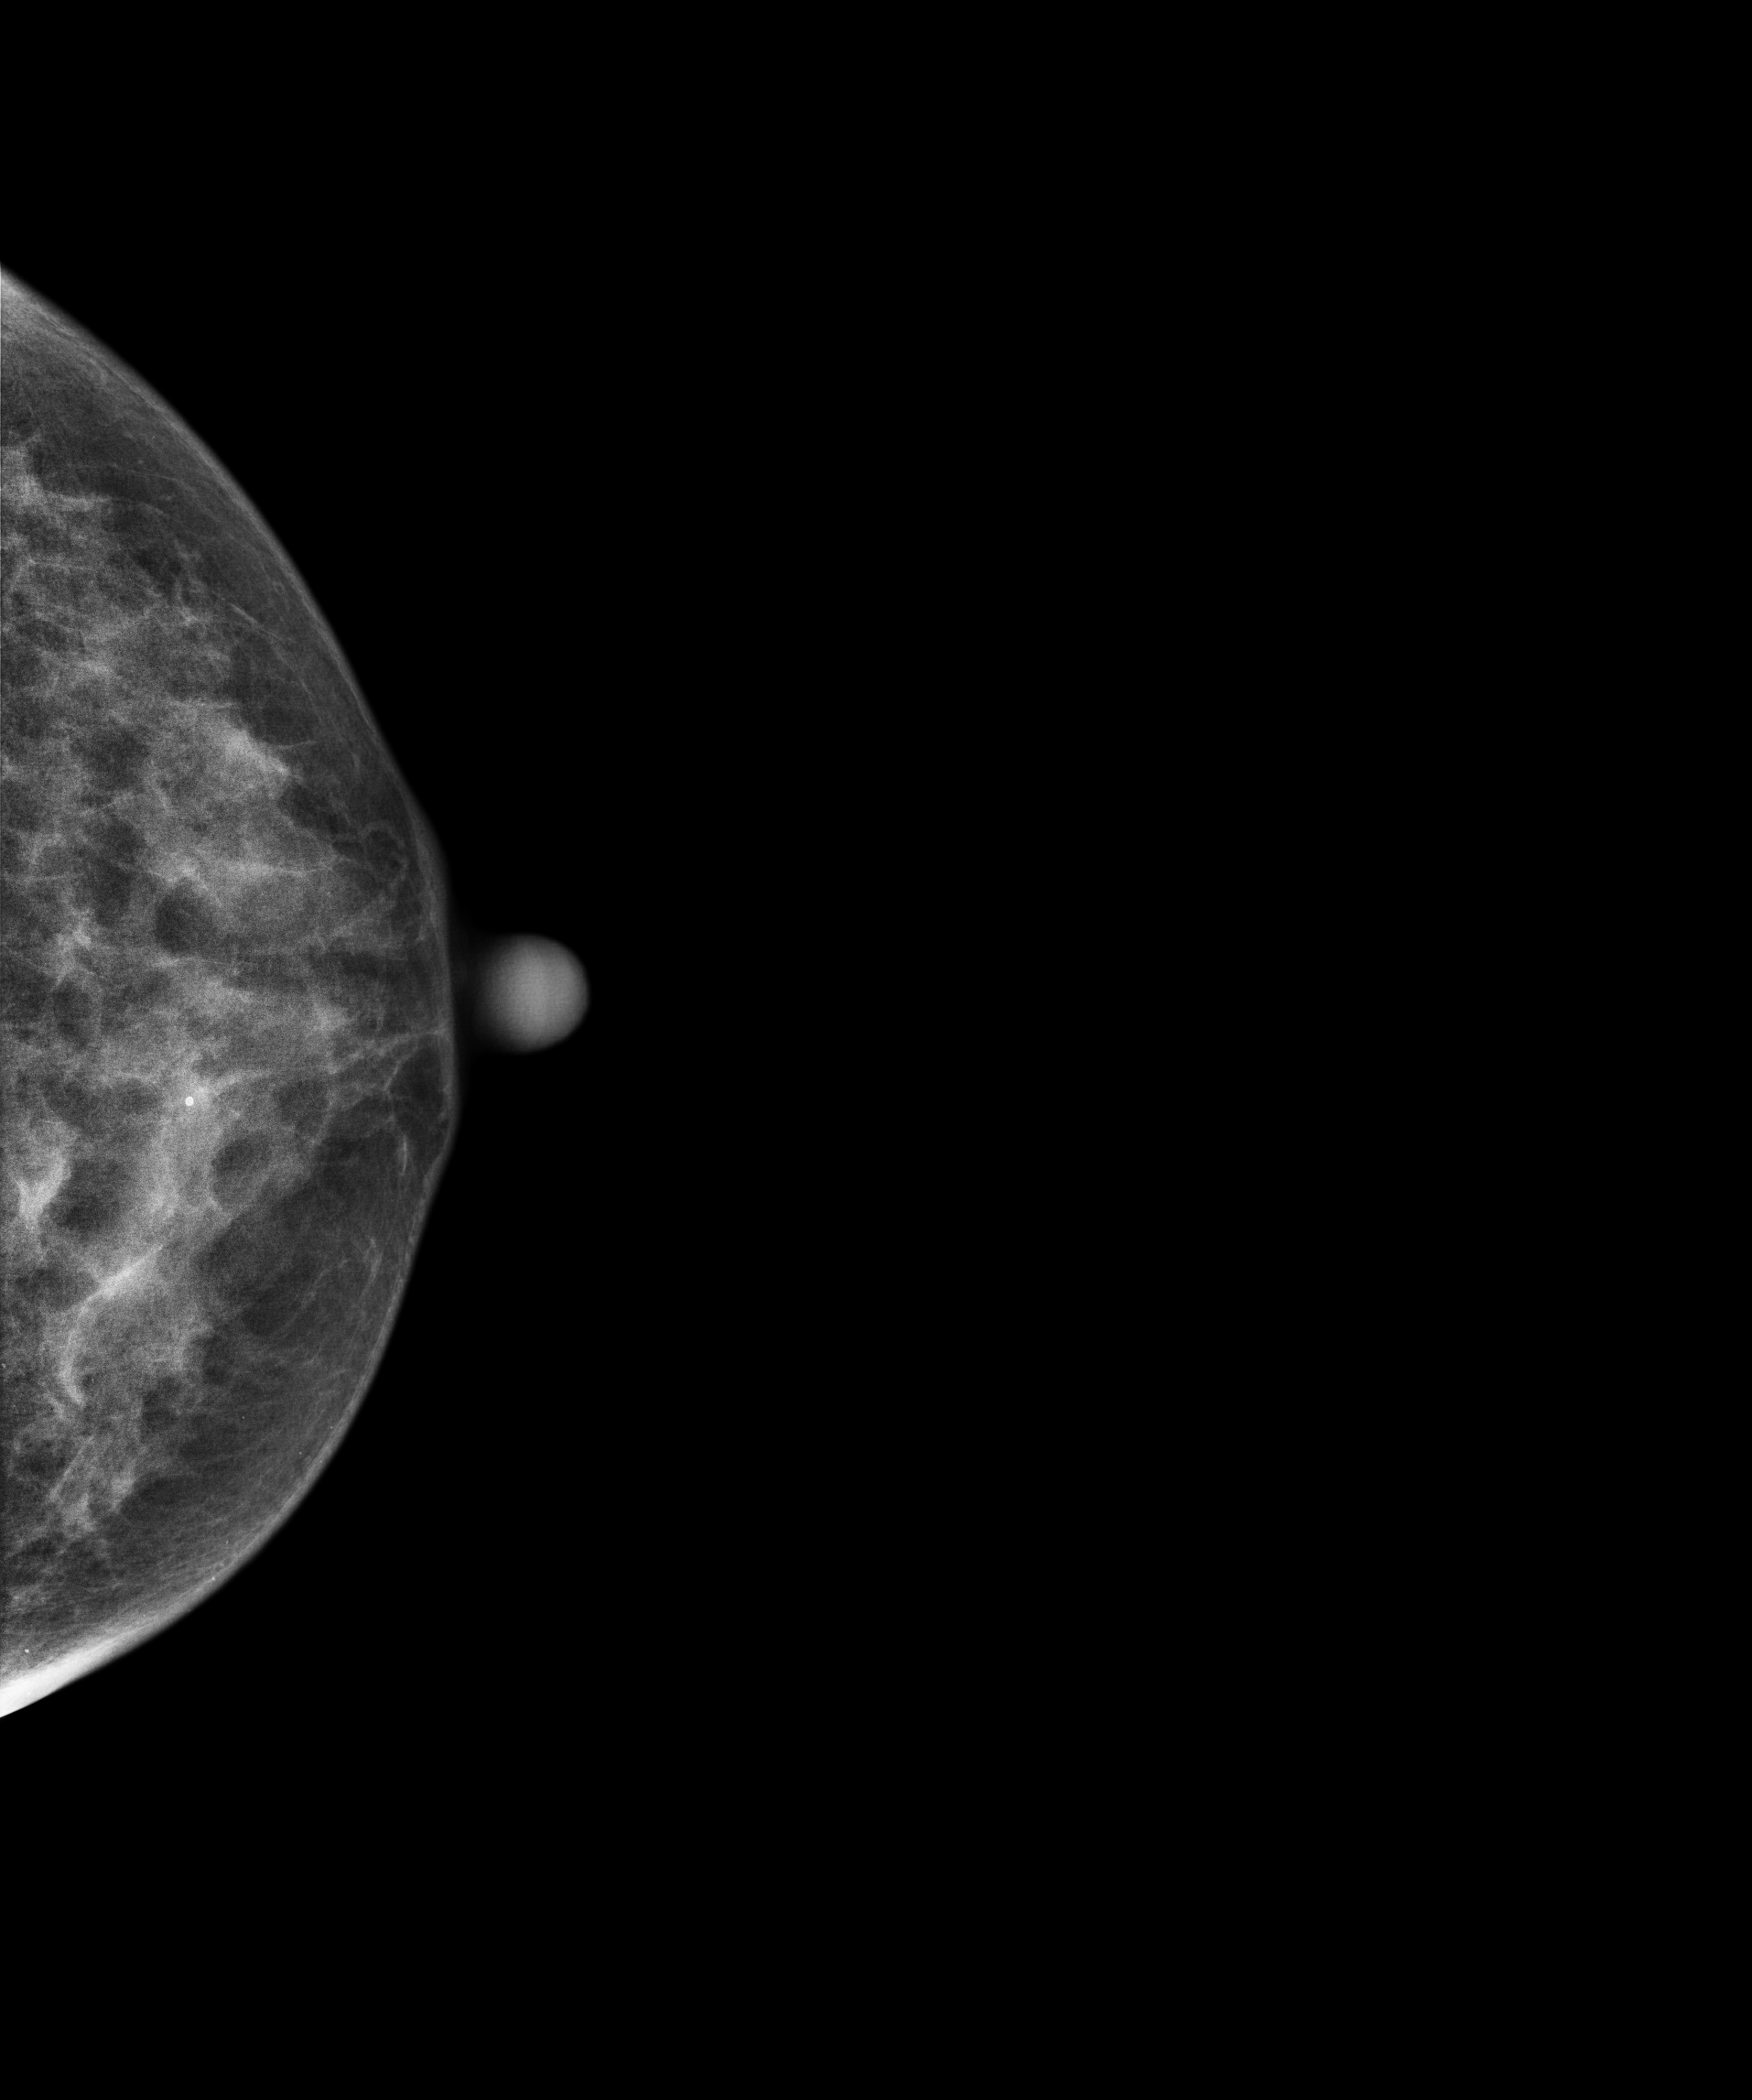
CC mammogram of the left breast. Patient age 55.
Contralateral breast — no documented abnormality on this side.